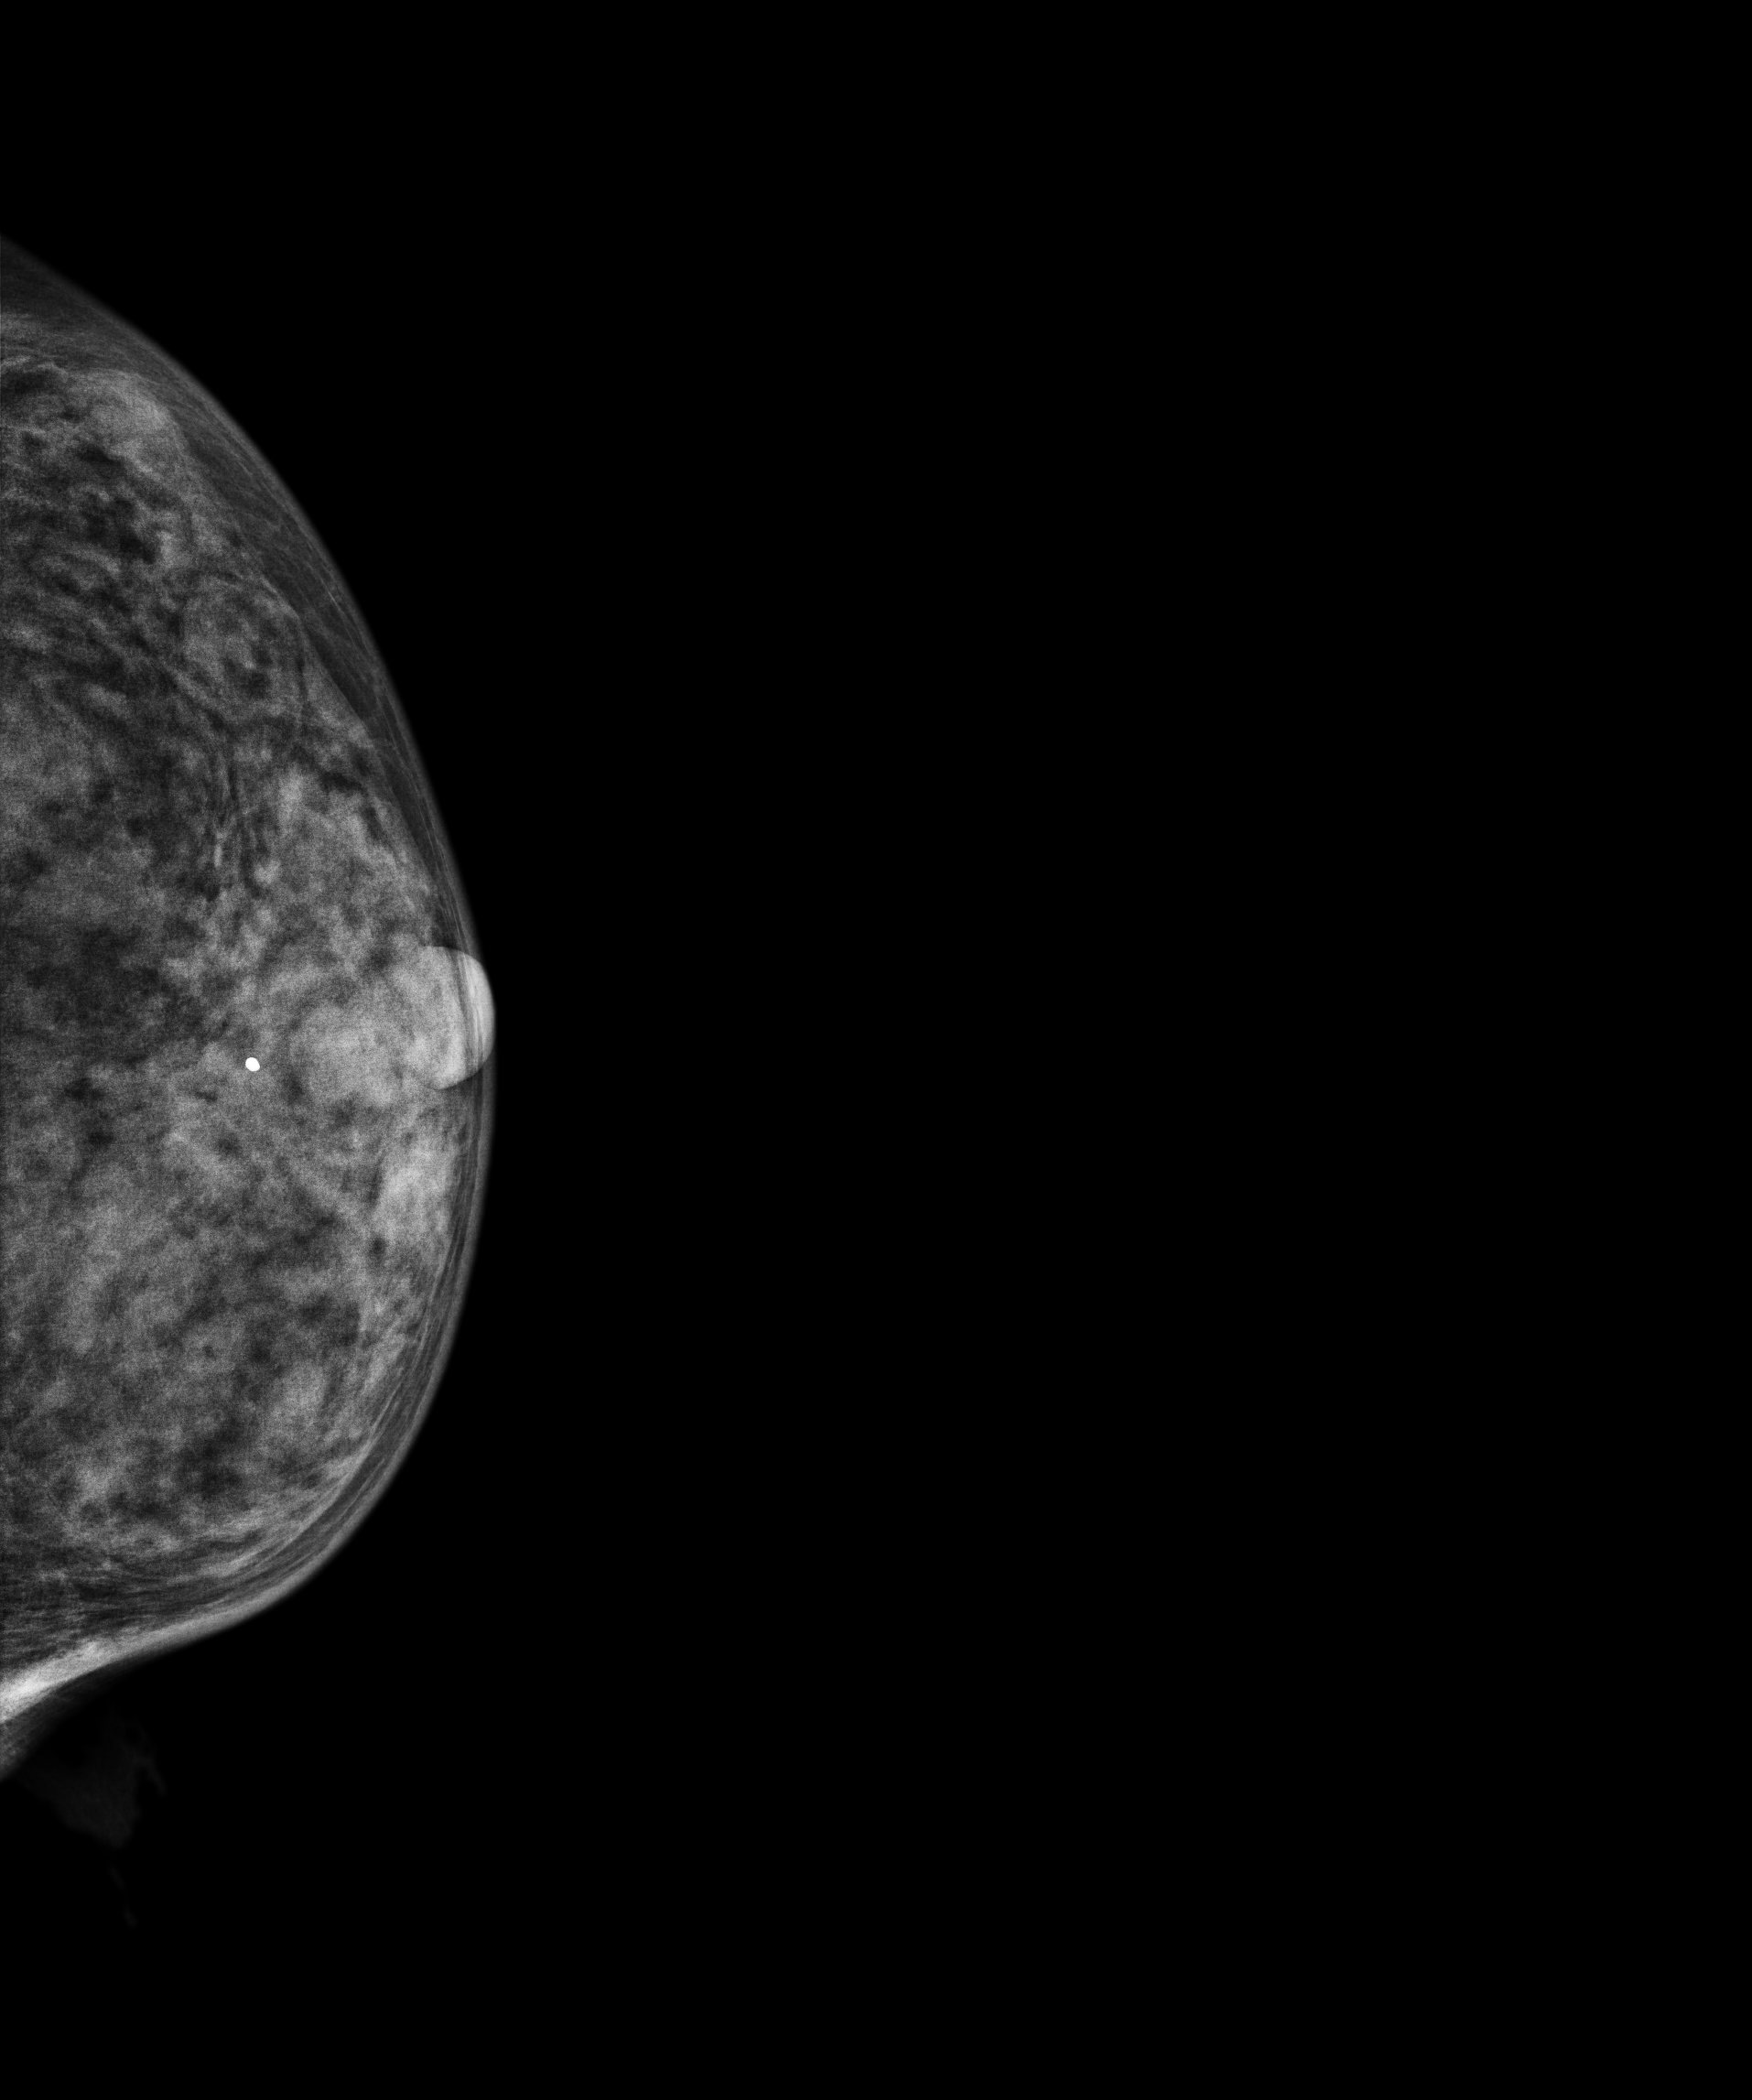
Mammogram — left cranio-caudal. Patient age 57.
This breast has a mass, biopsy-proven malignant.